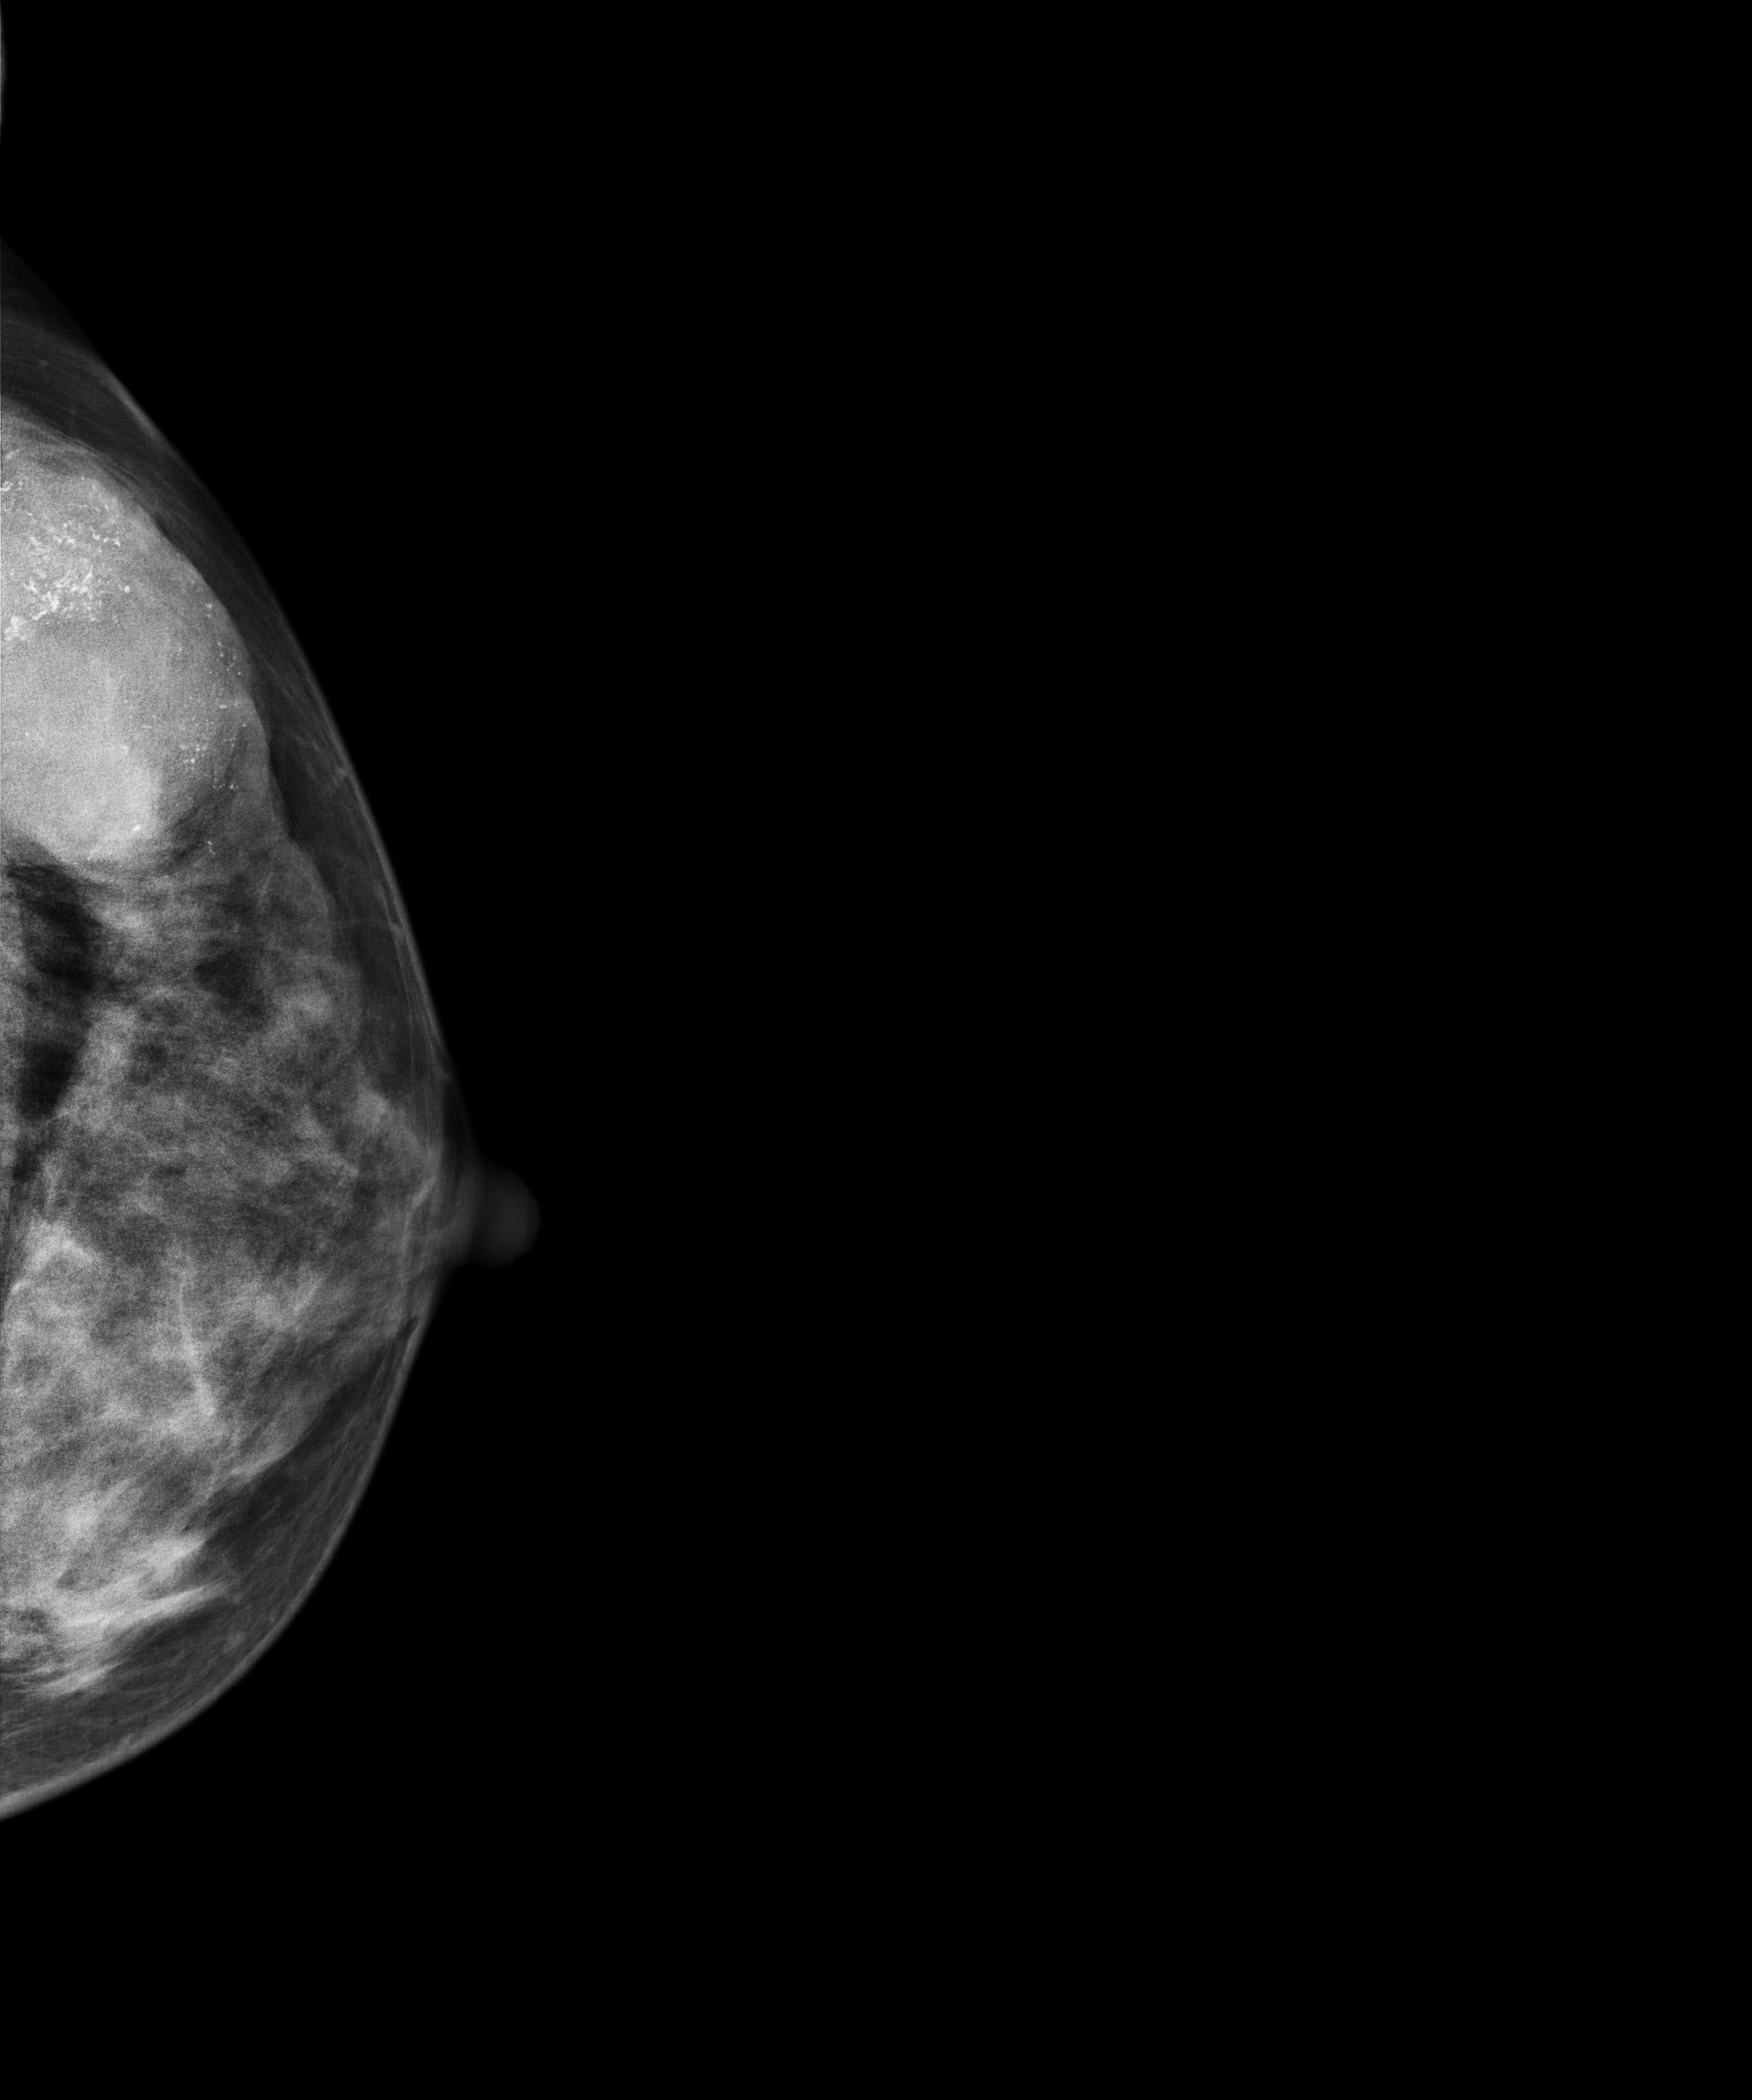
Left-breast mammogram, cranio-caudal. 41 y/o patient.
This breast has a mass and calcifications, histologically confirmed malignant.